Mammogram, right breast, medio-lateral oblique view. 43-year-old patient.
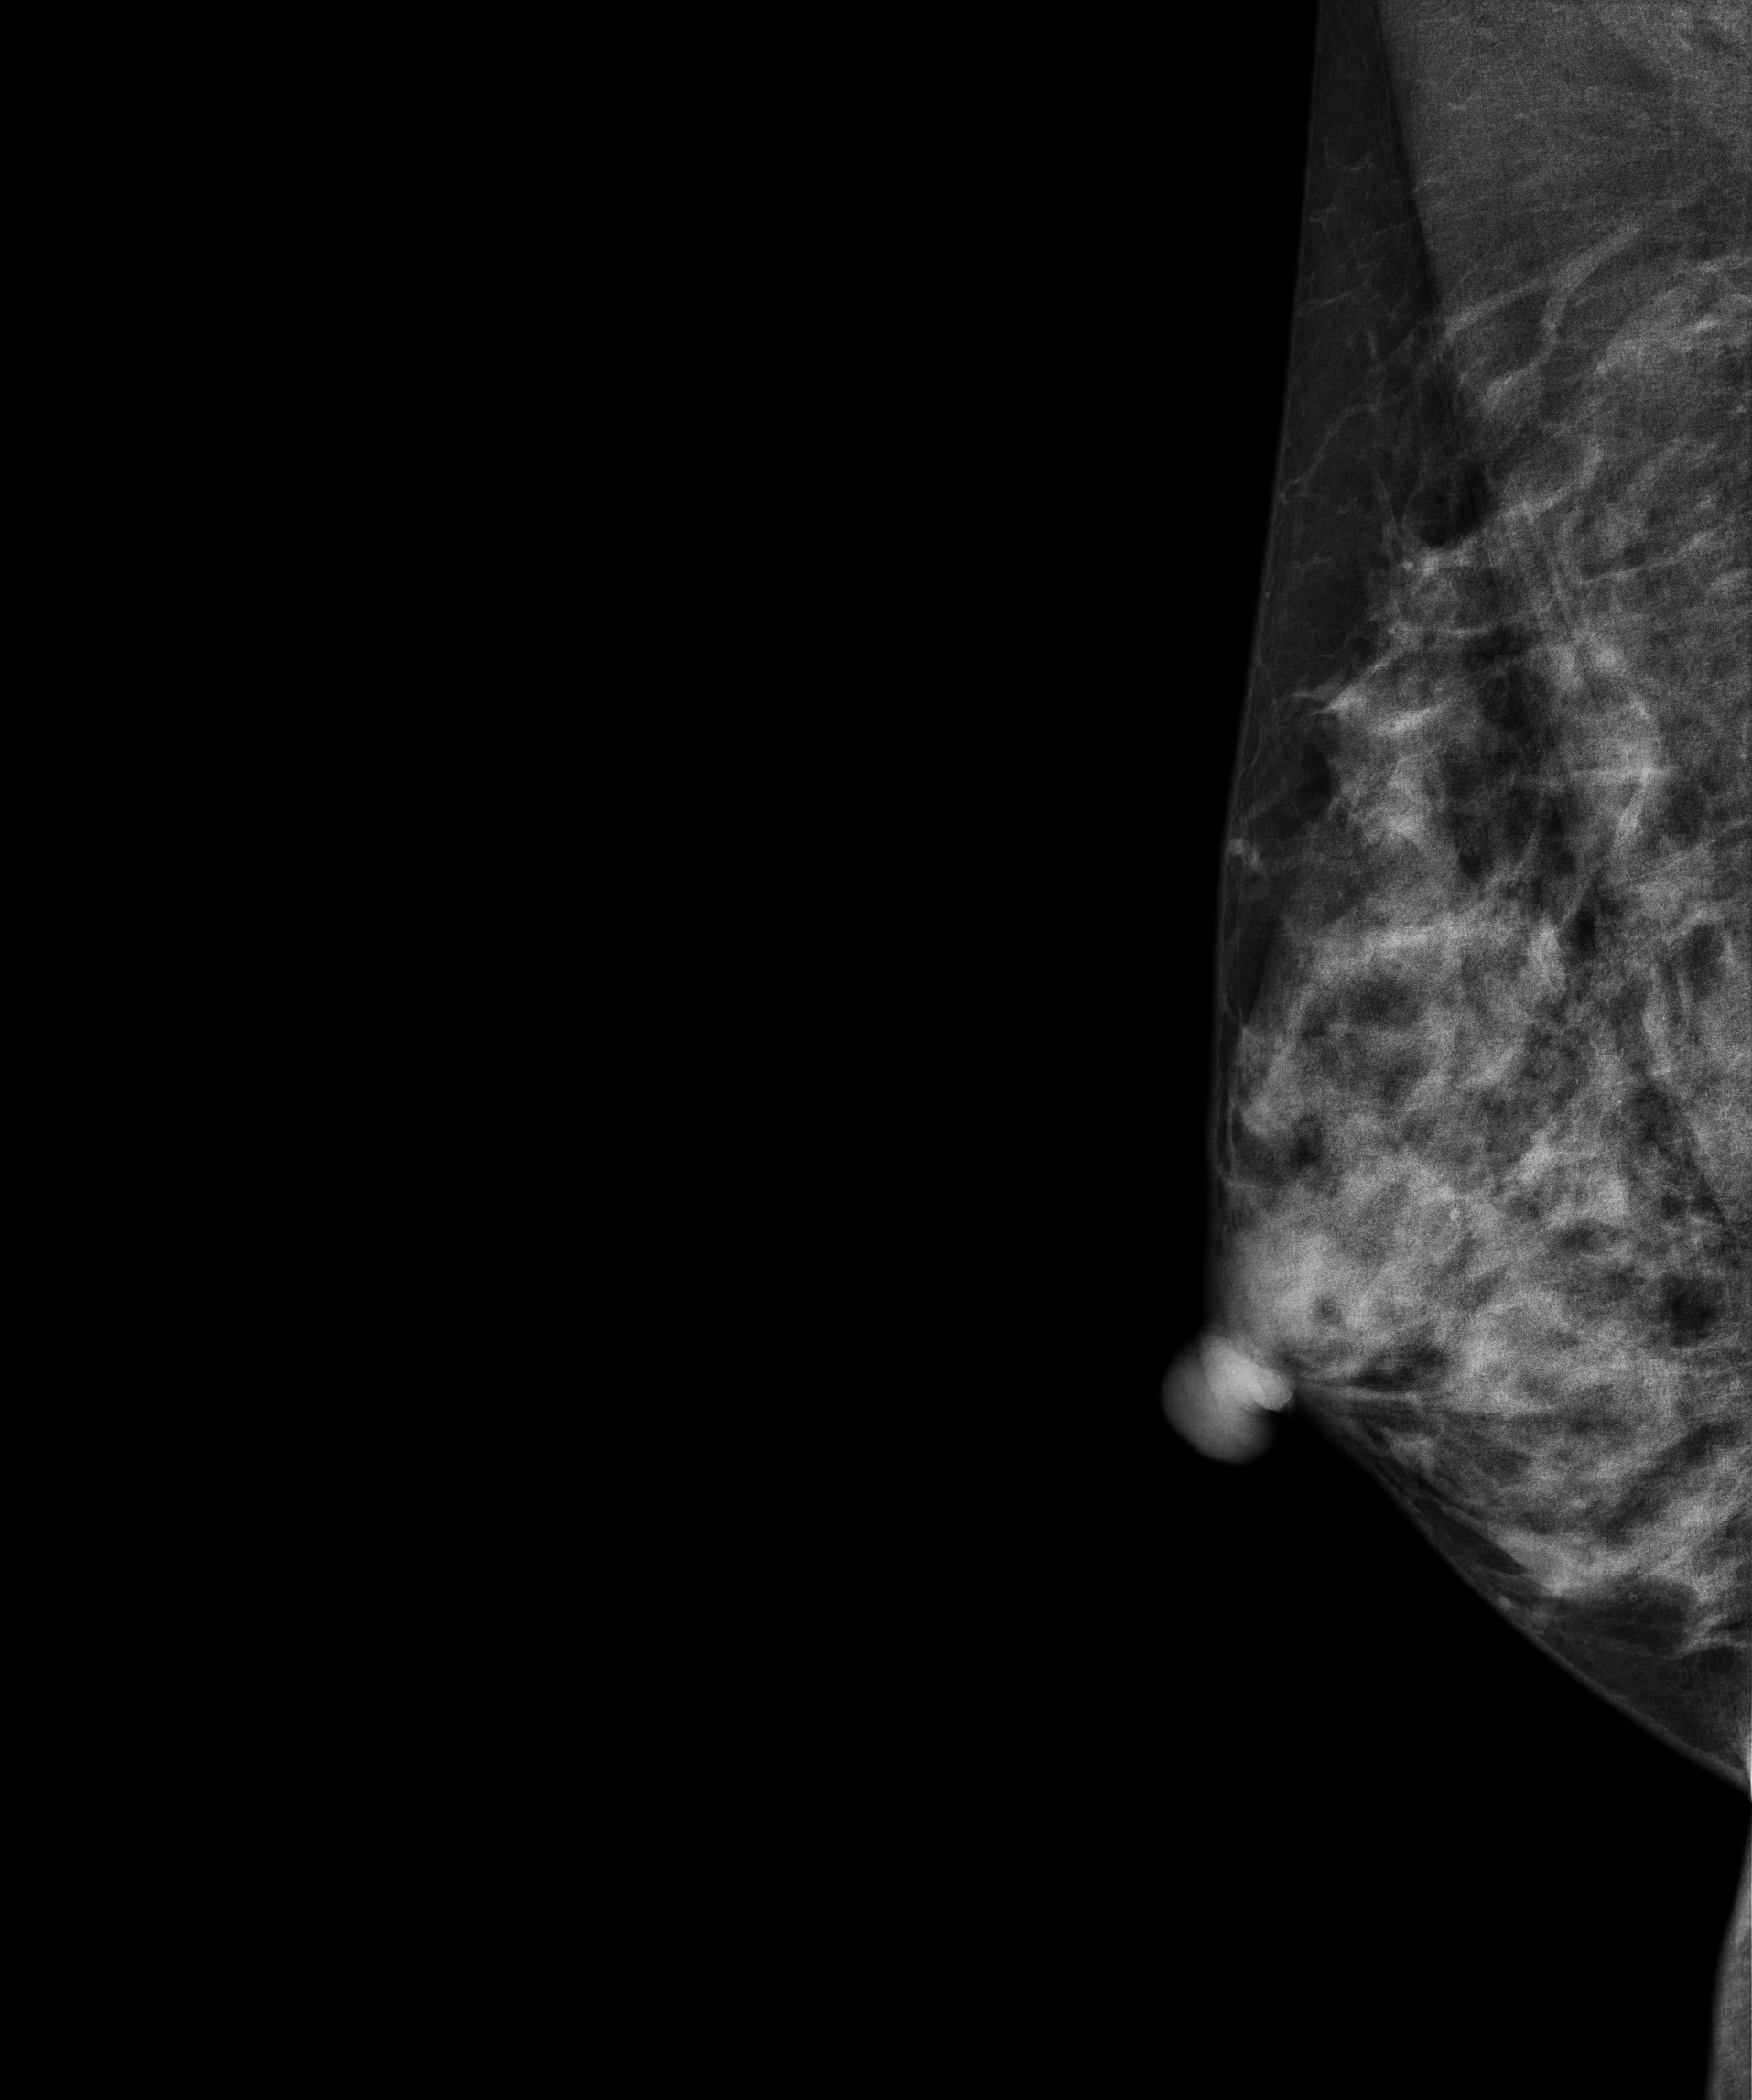
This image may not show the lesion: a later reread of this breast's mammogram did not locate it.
This breast has a mass and calcifications, pathology-confirmed malignant.